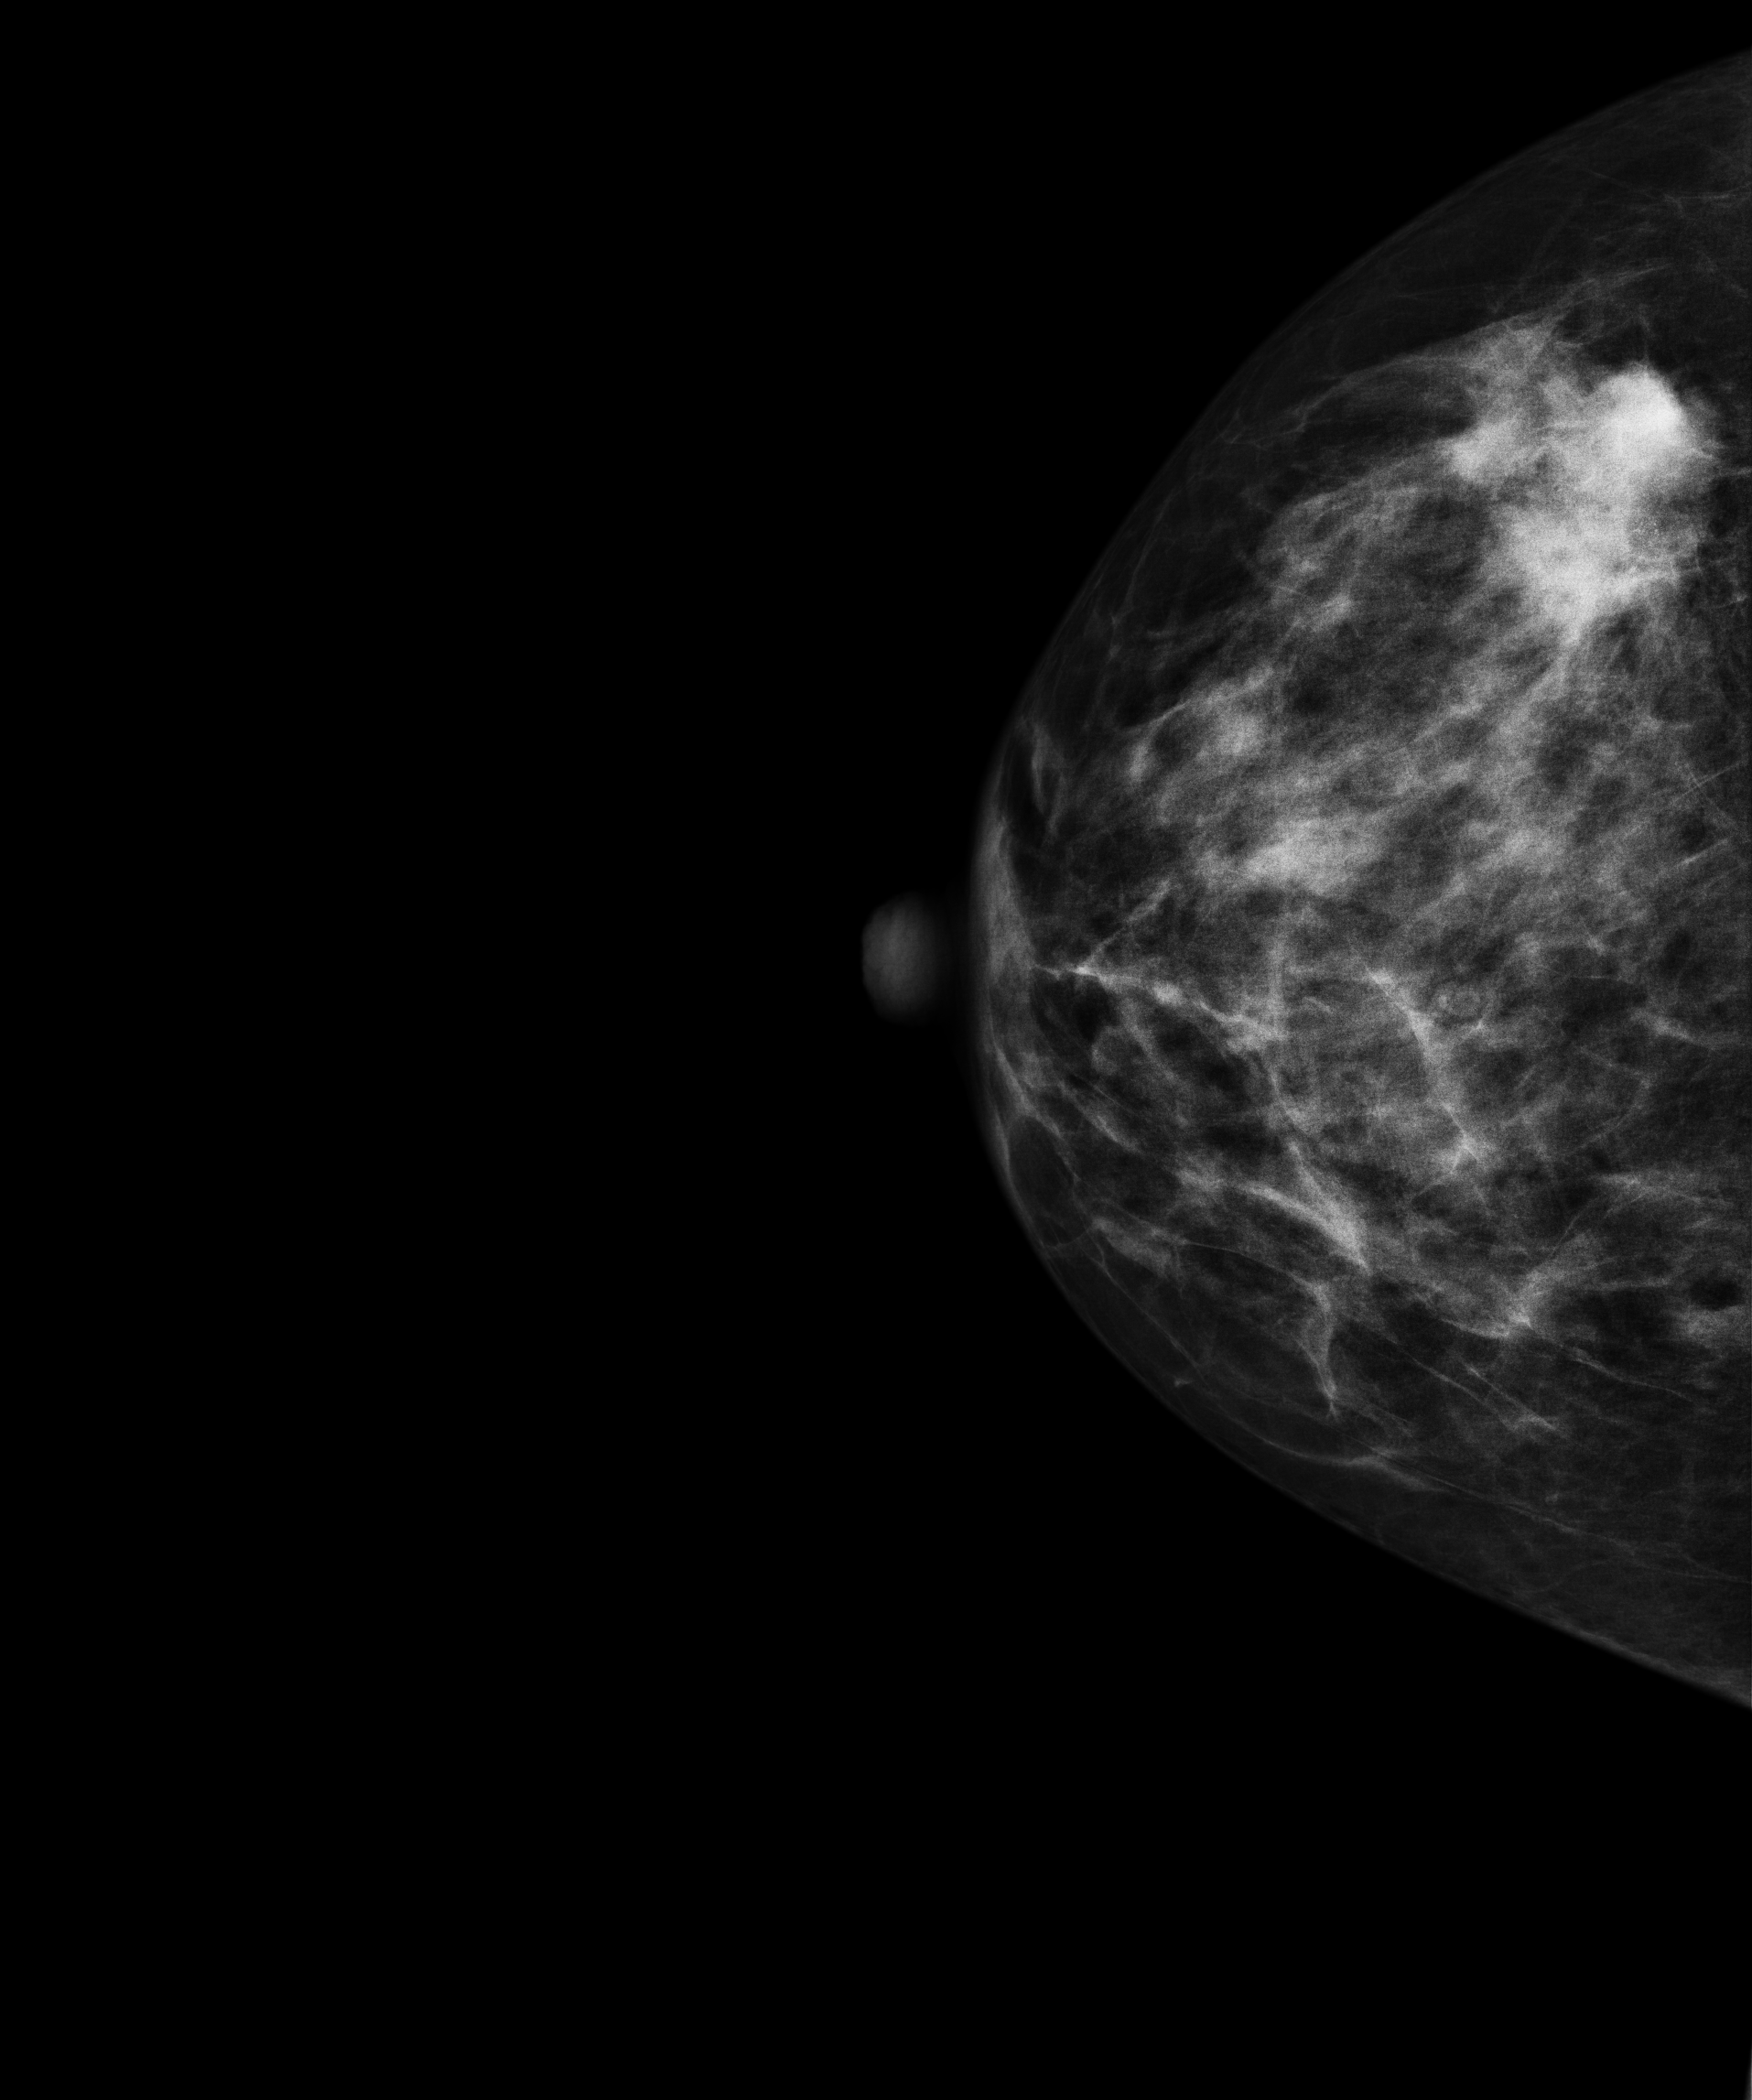
Digital mammography. Right breast, cranio-caudal projection. Patient age 50.
This breast has a mass, biopsy-confirmed malignant.